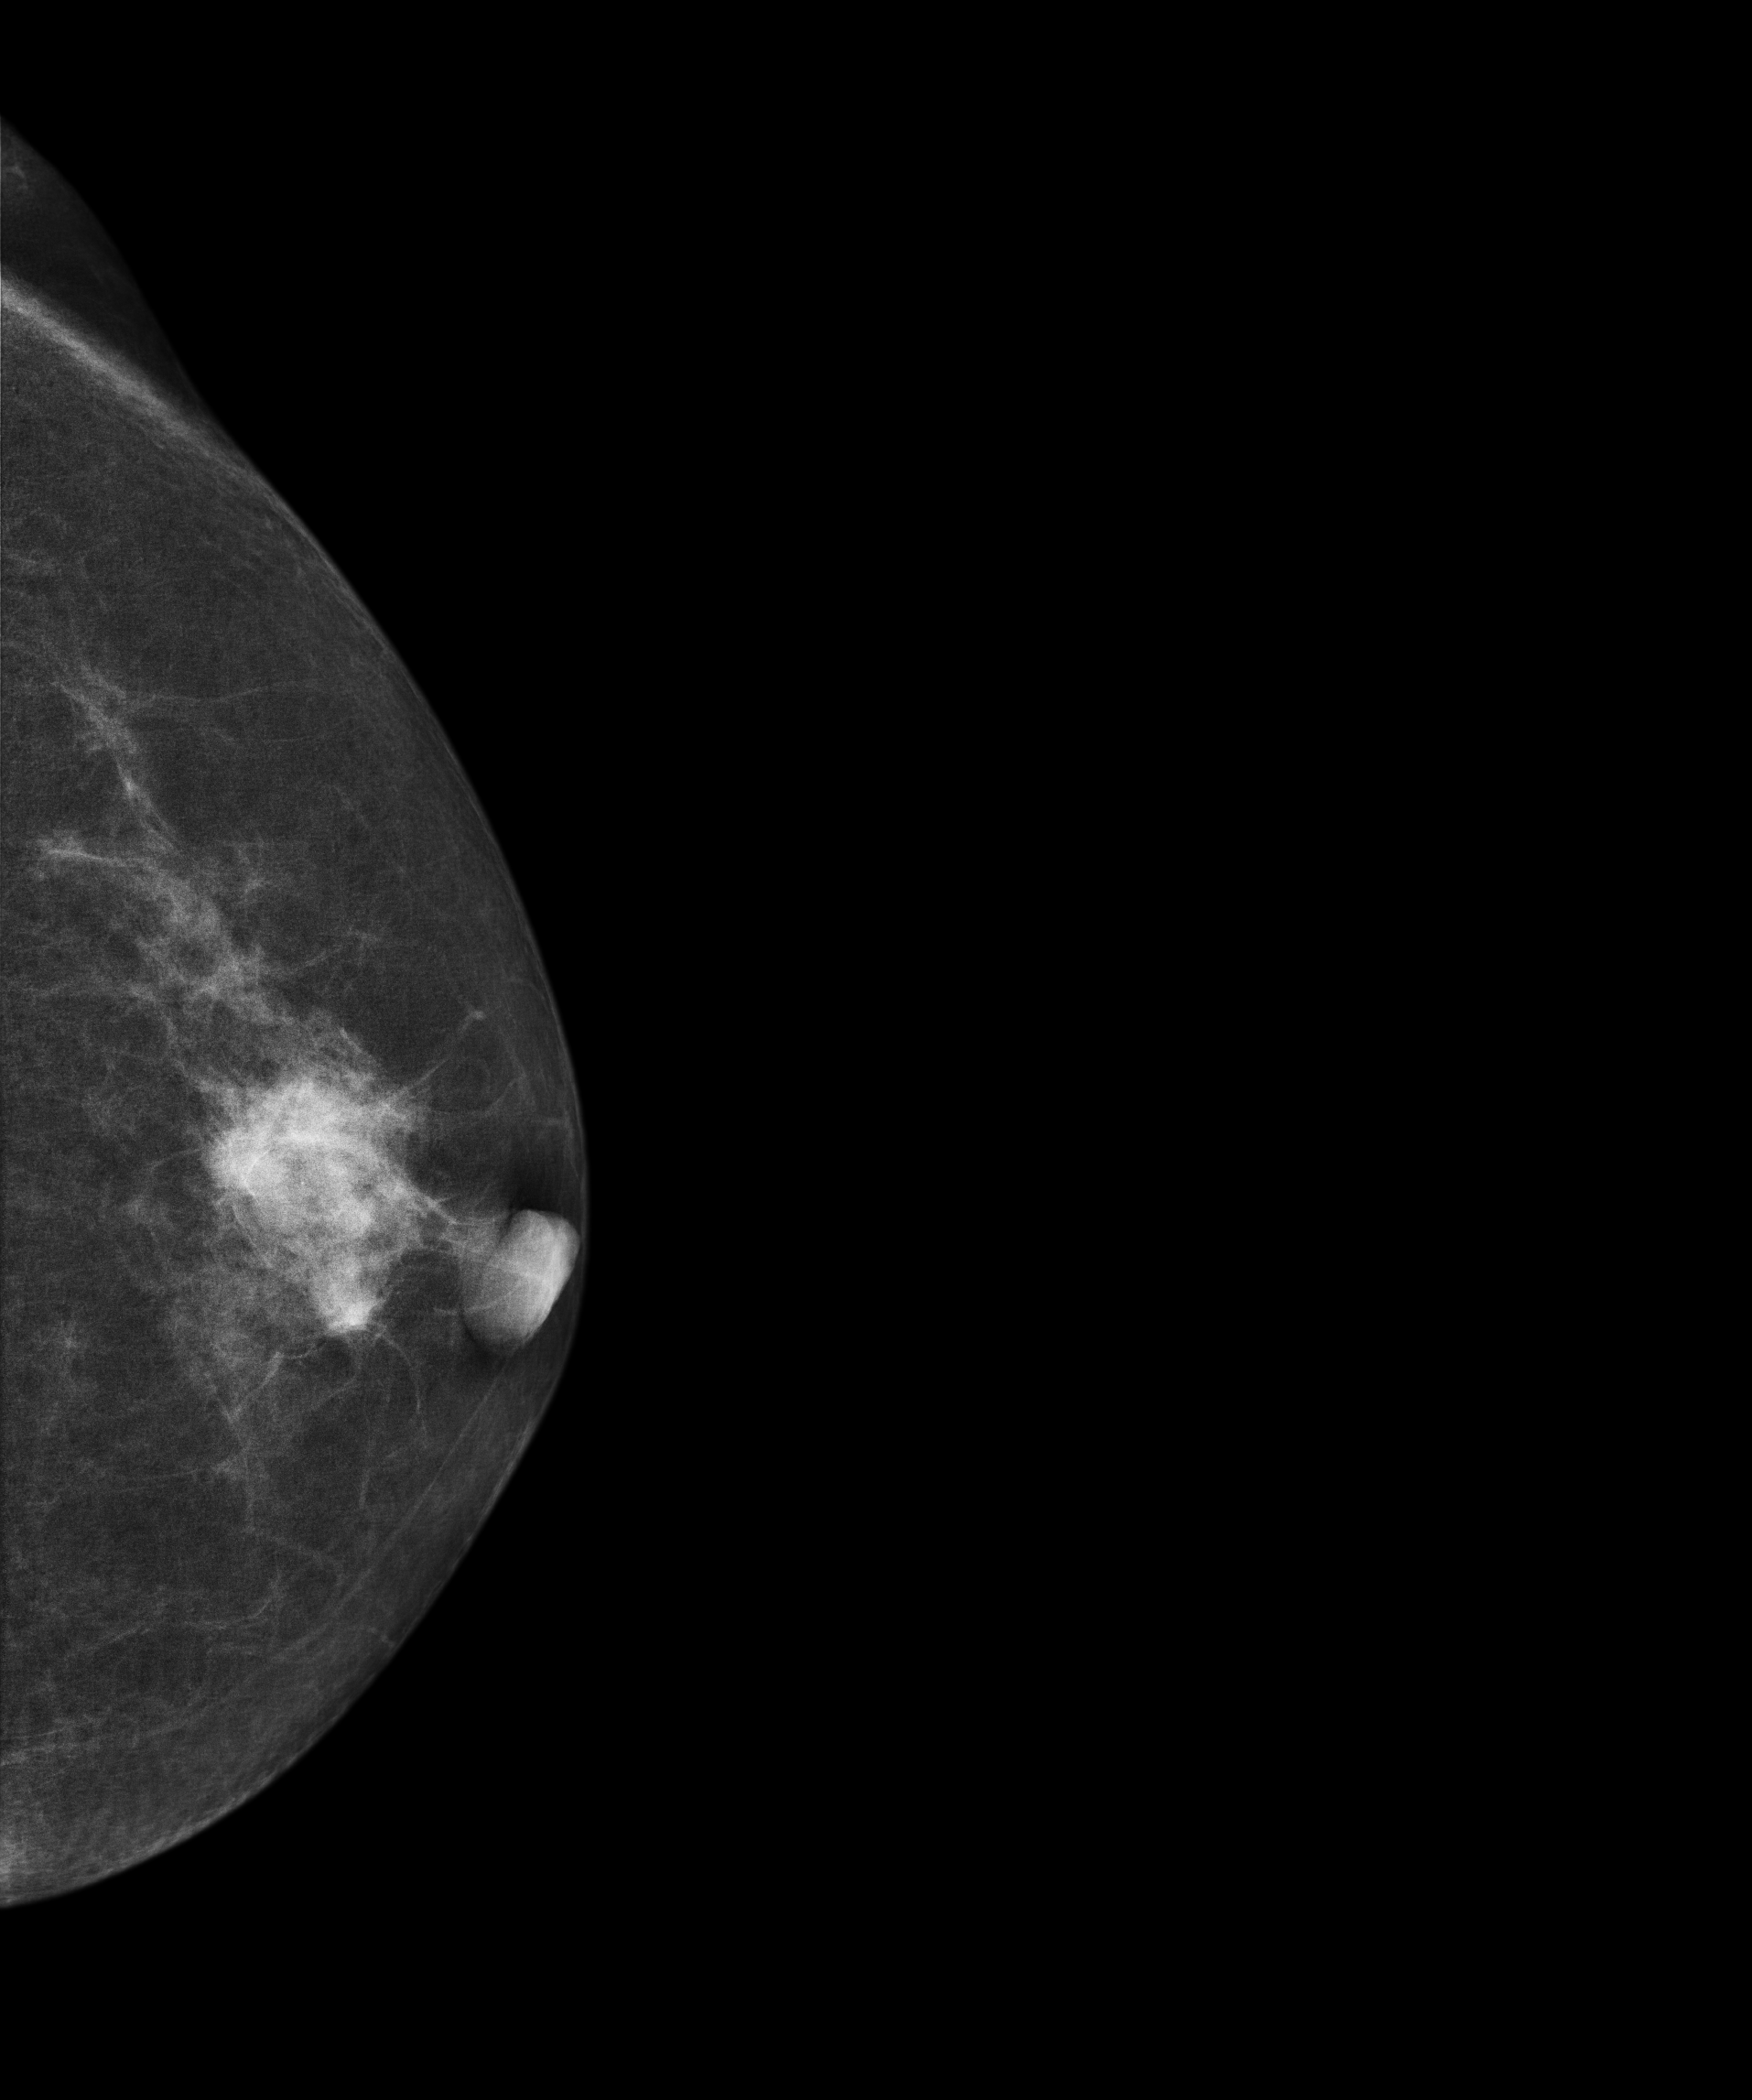
Mammogram, left breast, cranio-caudal view. 58-year-old patient.
This breast has a mass, histologically confirmed malignant.